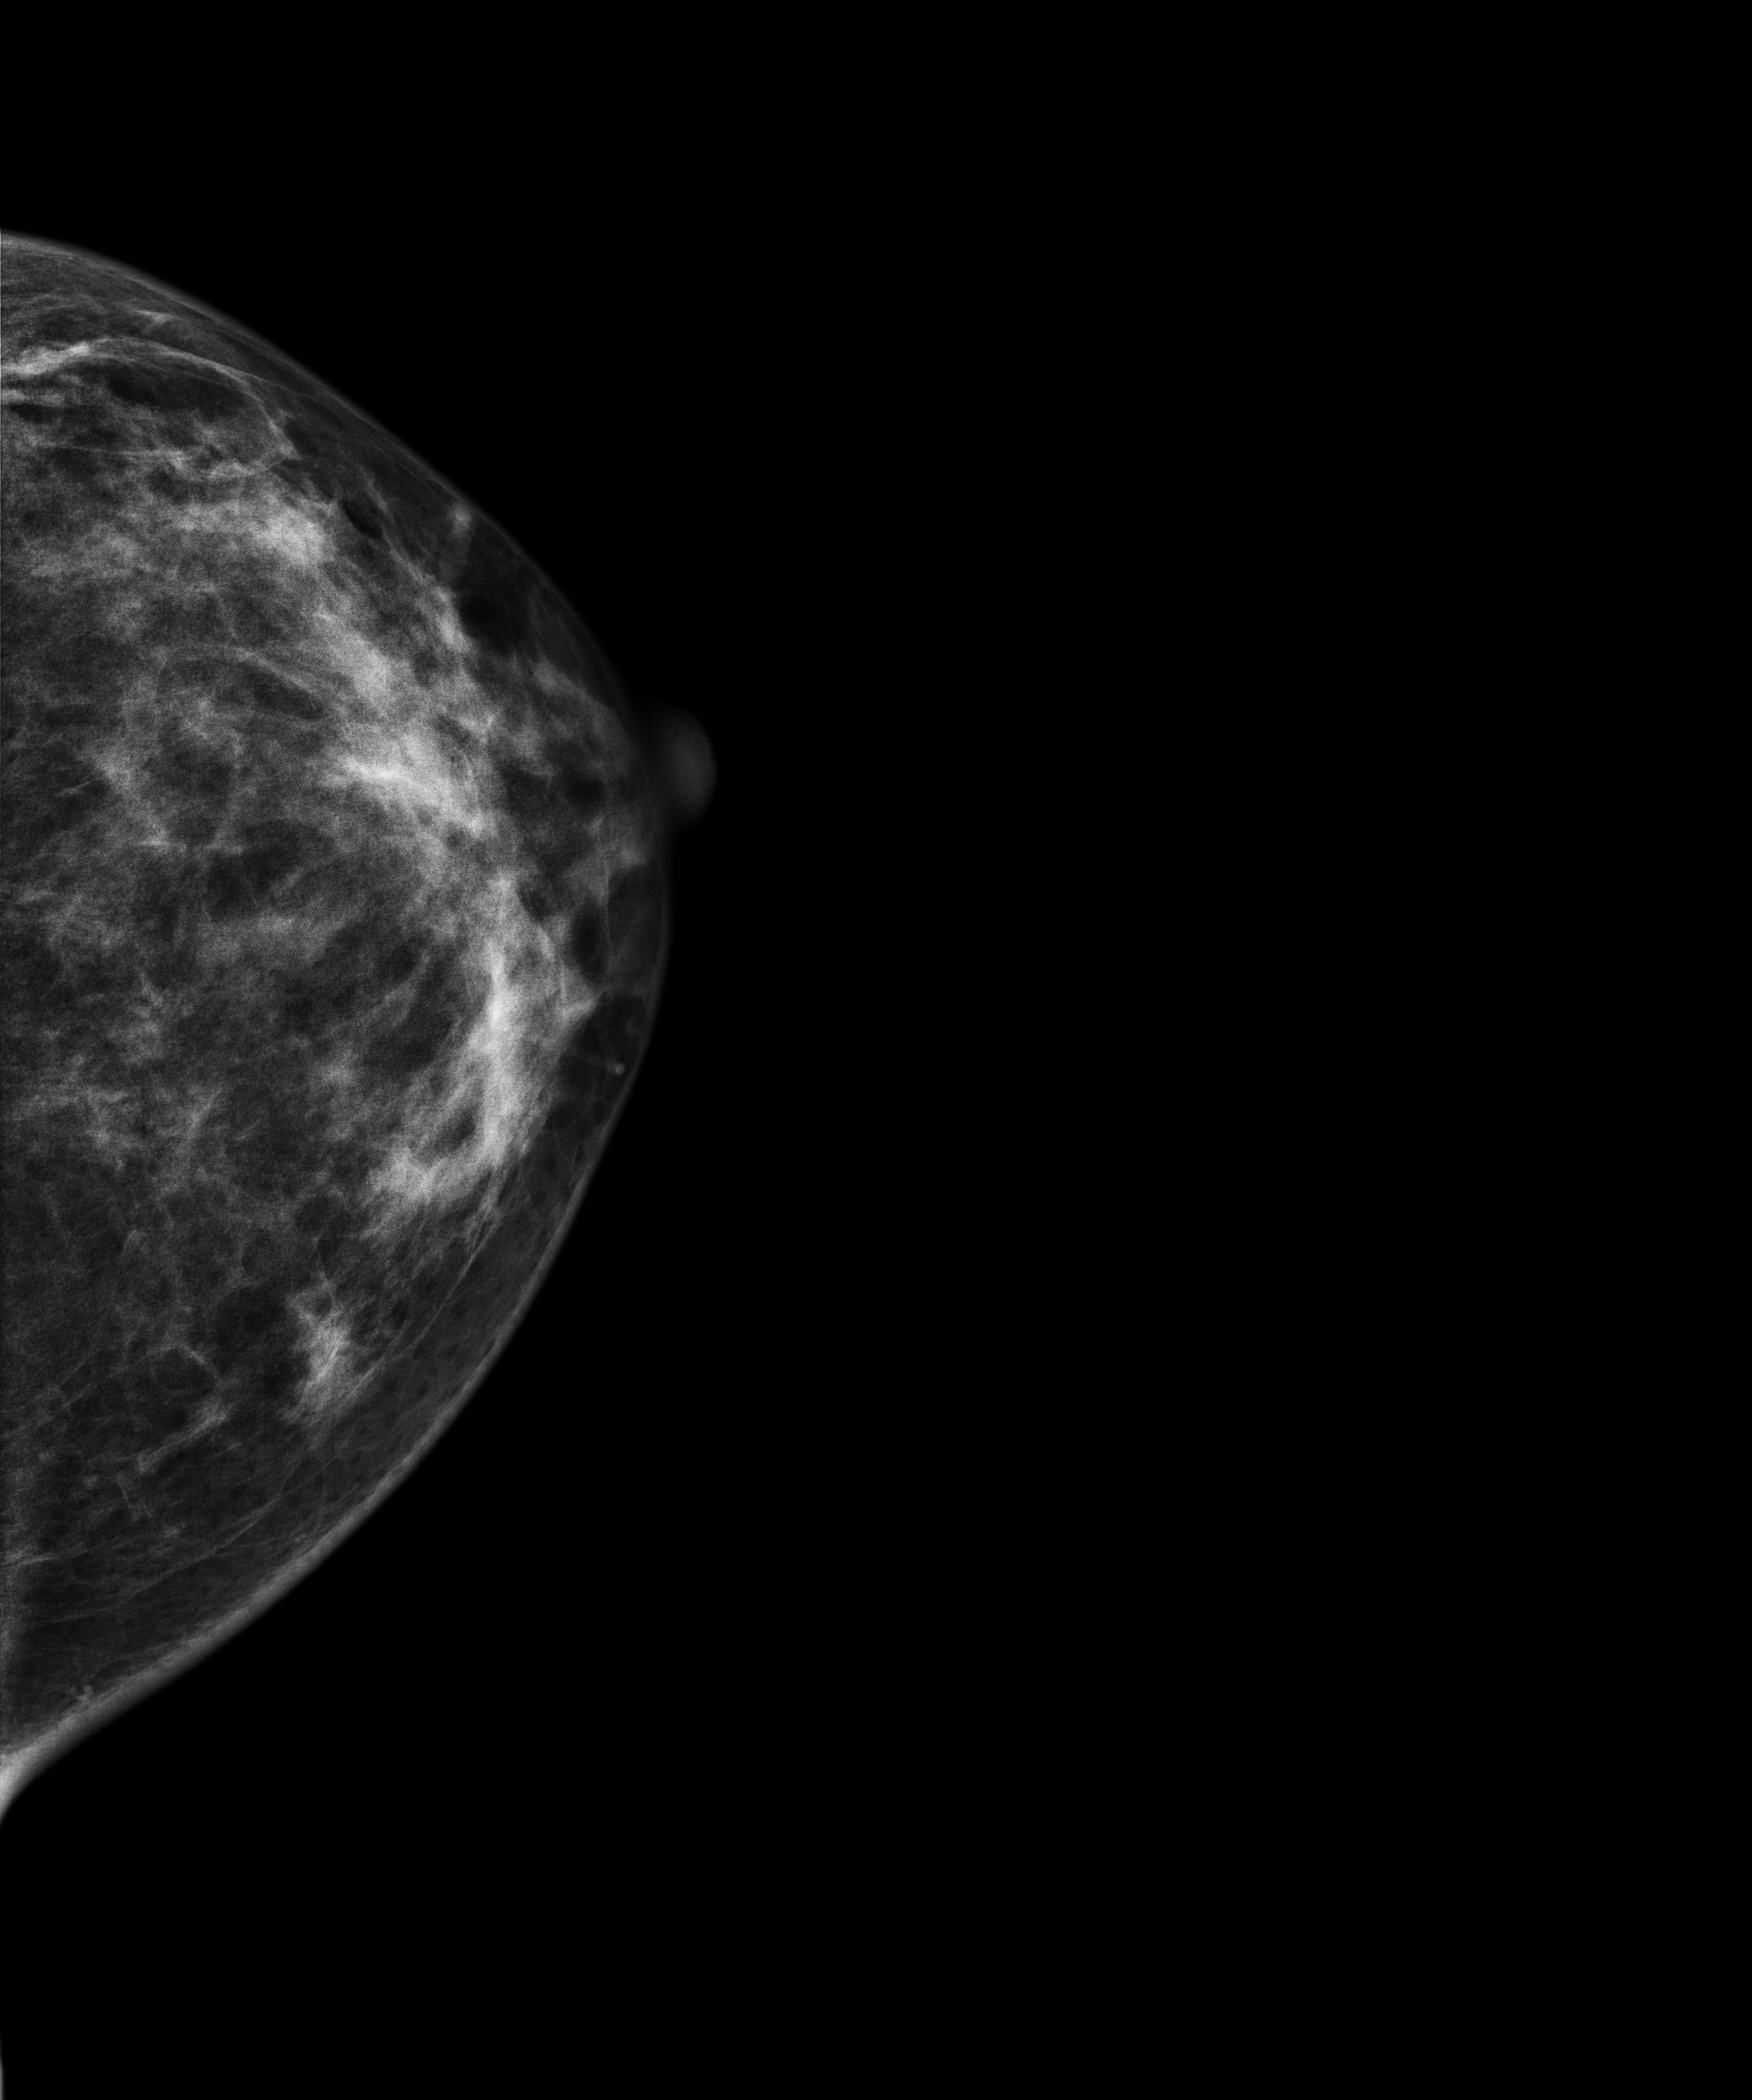
Mammogram, left breast, cranio-caudal view. 40 y/o patient.
This breast has a mass, biopsy-proven malignant. Molecular subtype: luminal A.